Digital mammography. Left breast, MLO projection. 51-year-old patient.
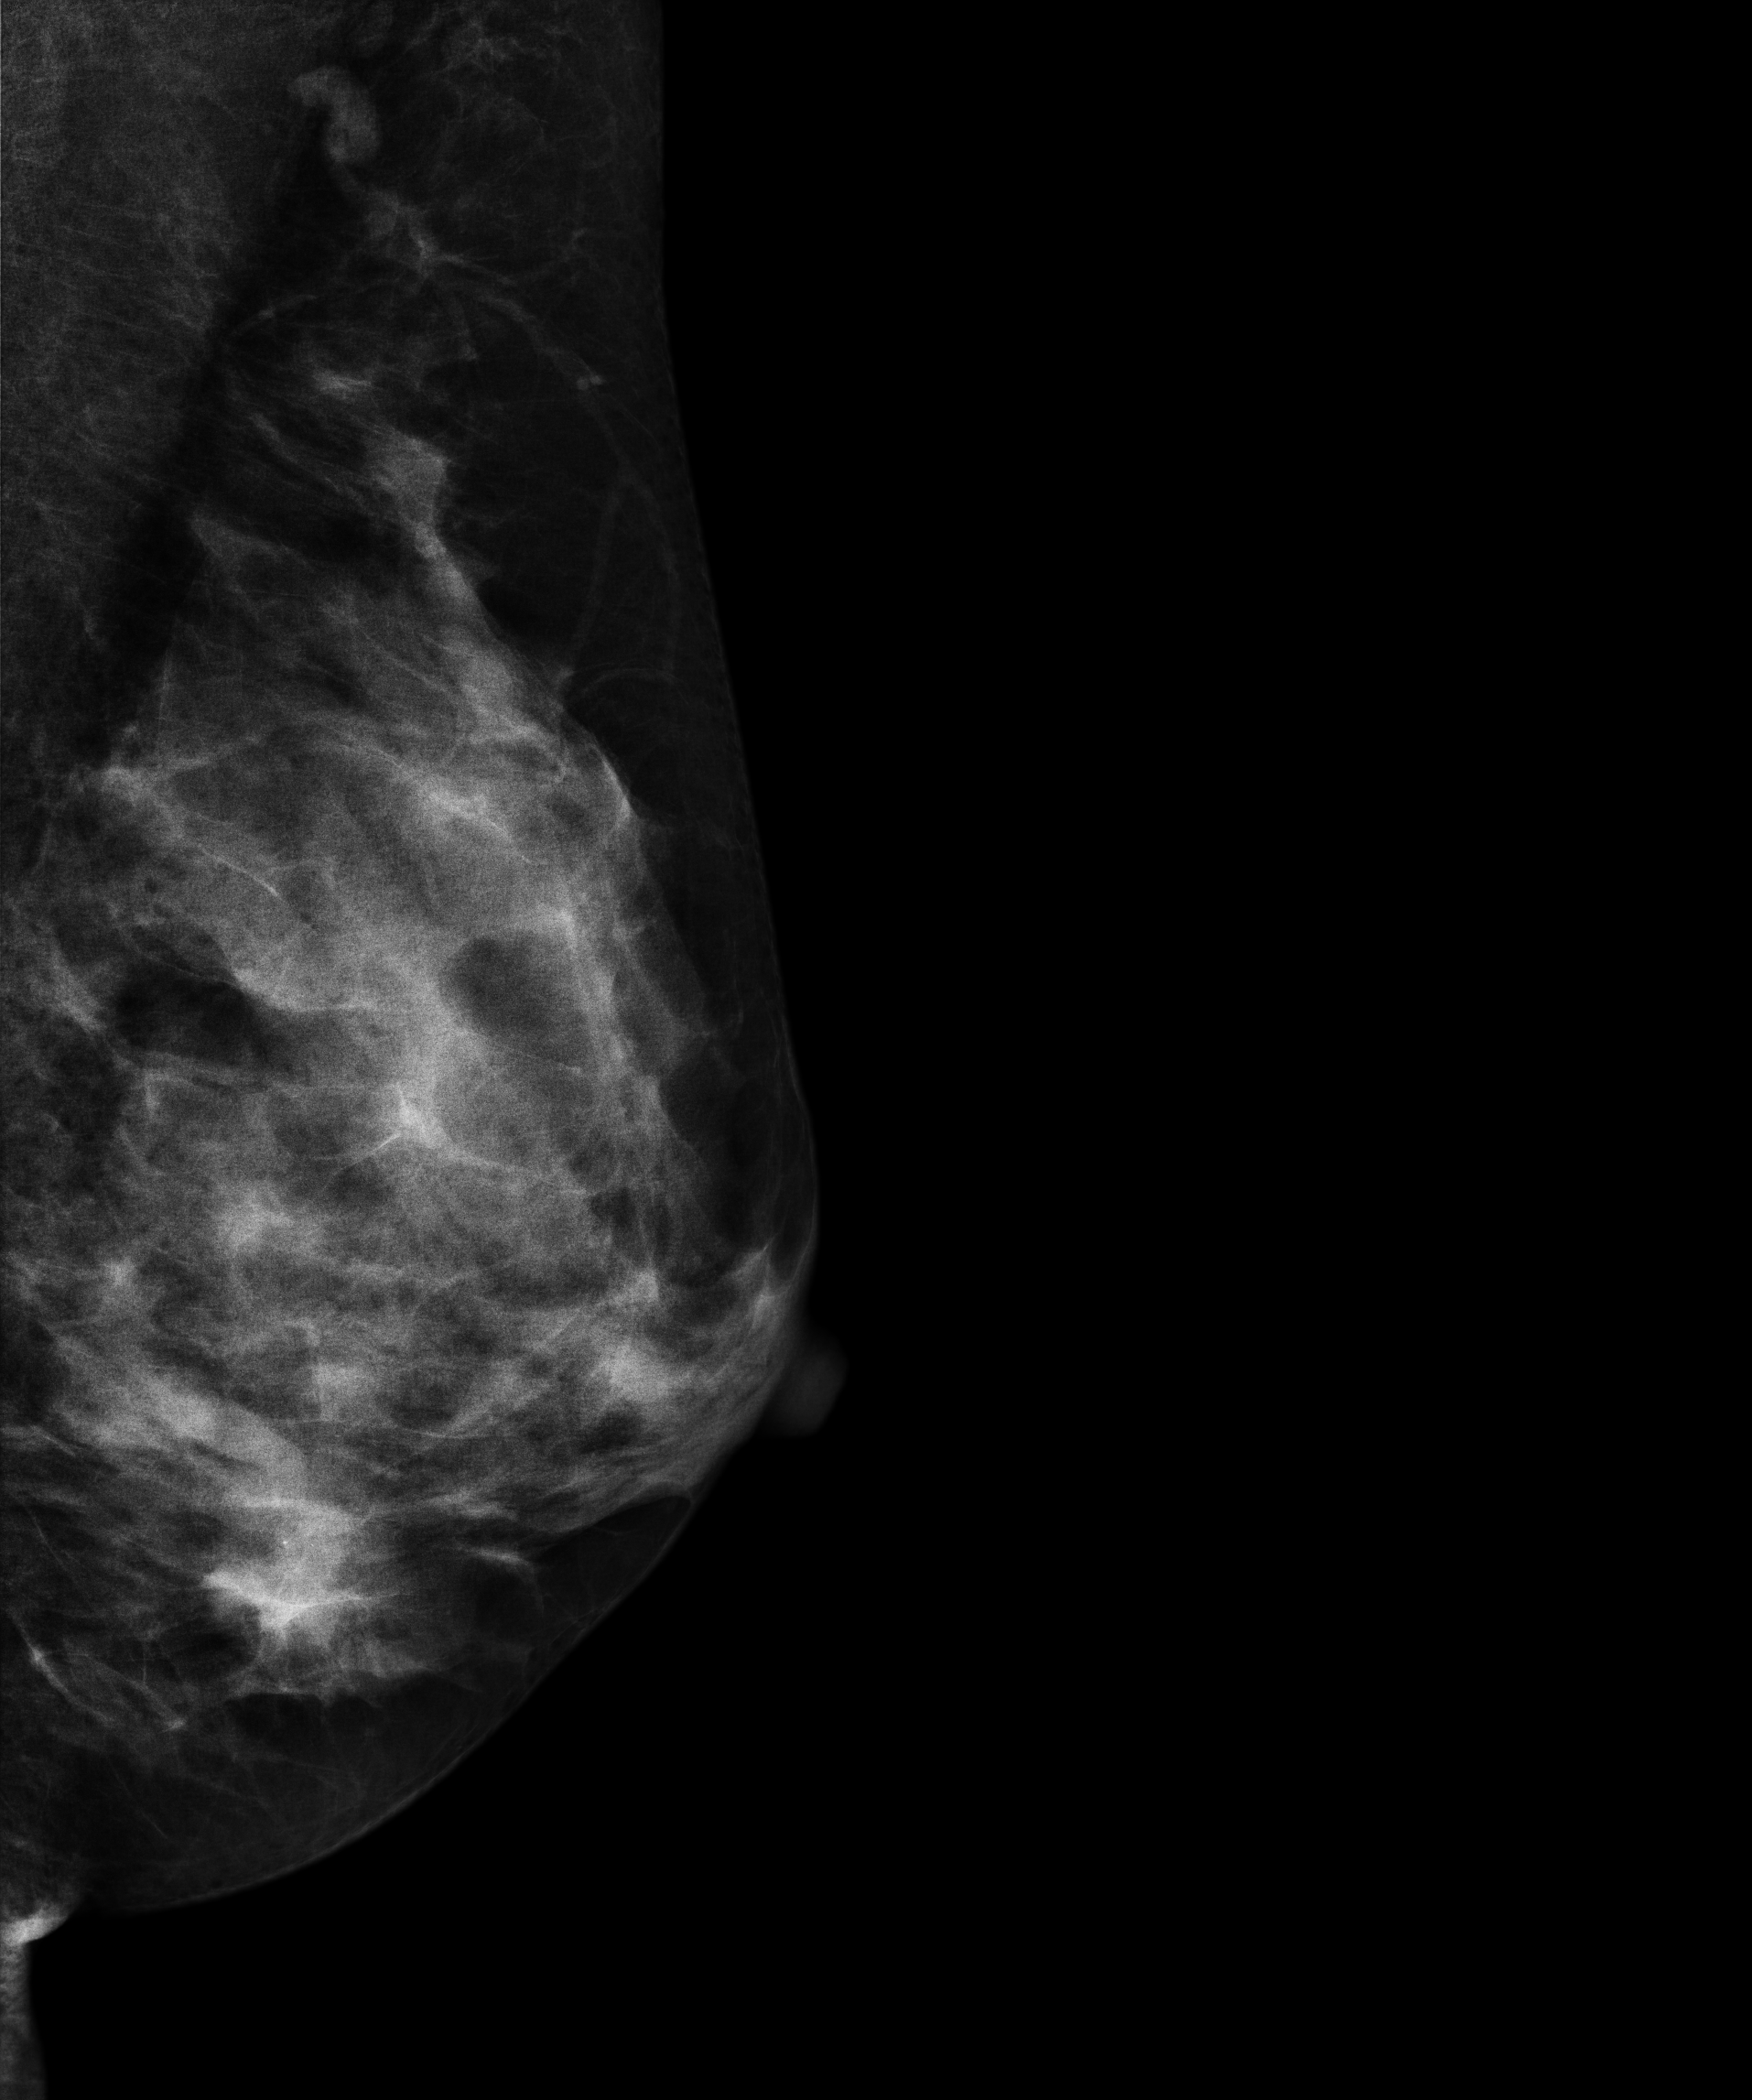
This breast has a mass, biopsy-confirmed malignant. Molecular subtype: luminal B.